Digital mammography. Left breast, cranio-caudal projection. Patient age 60.
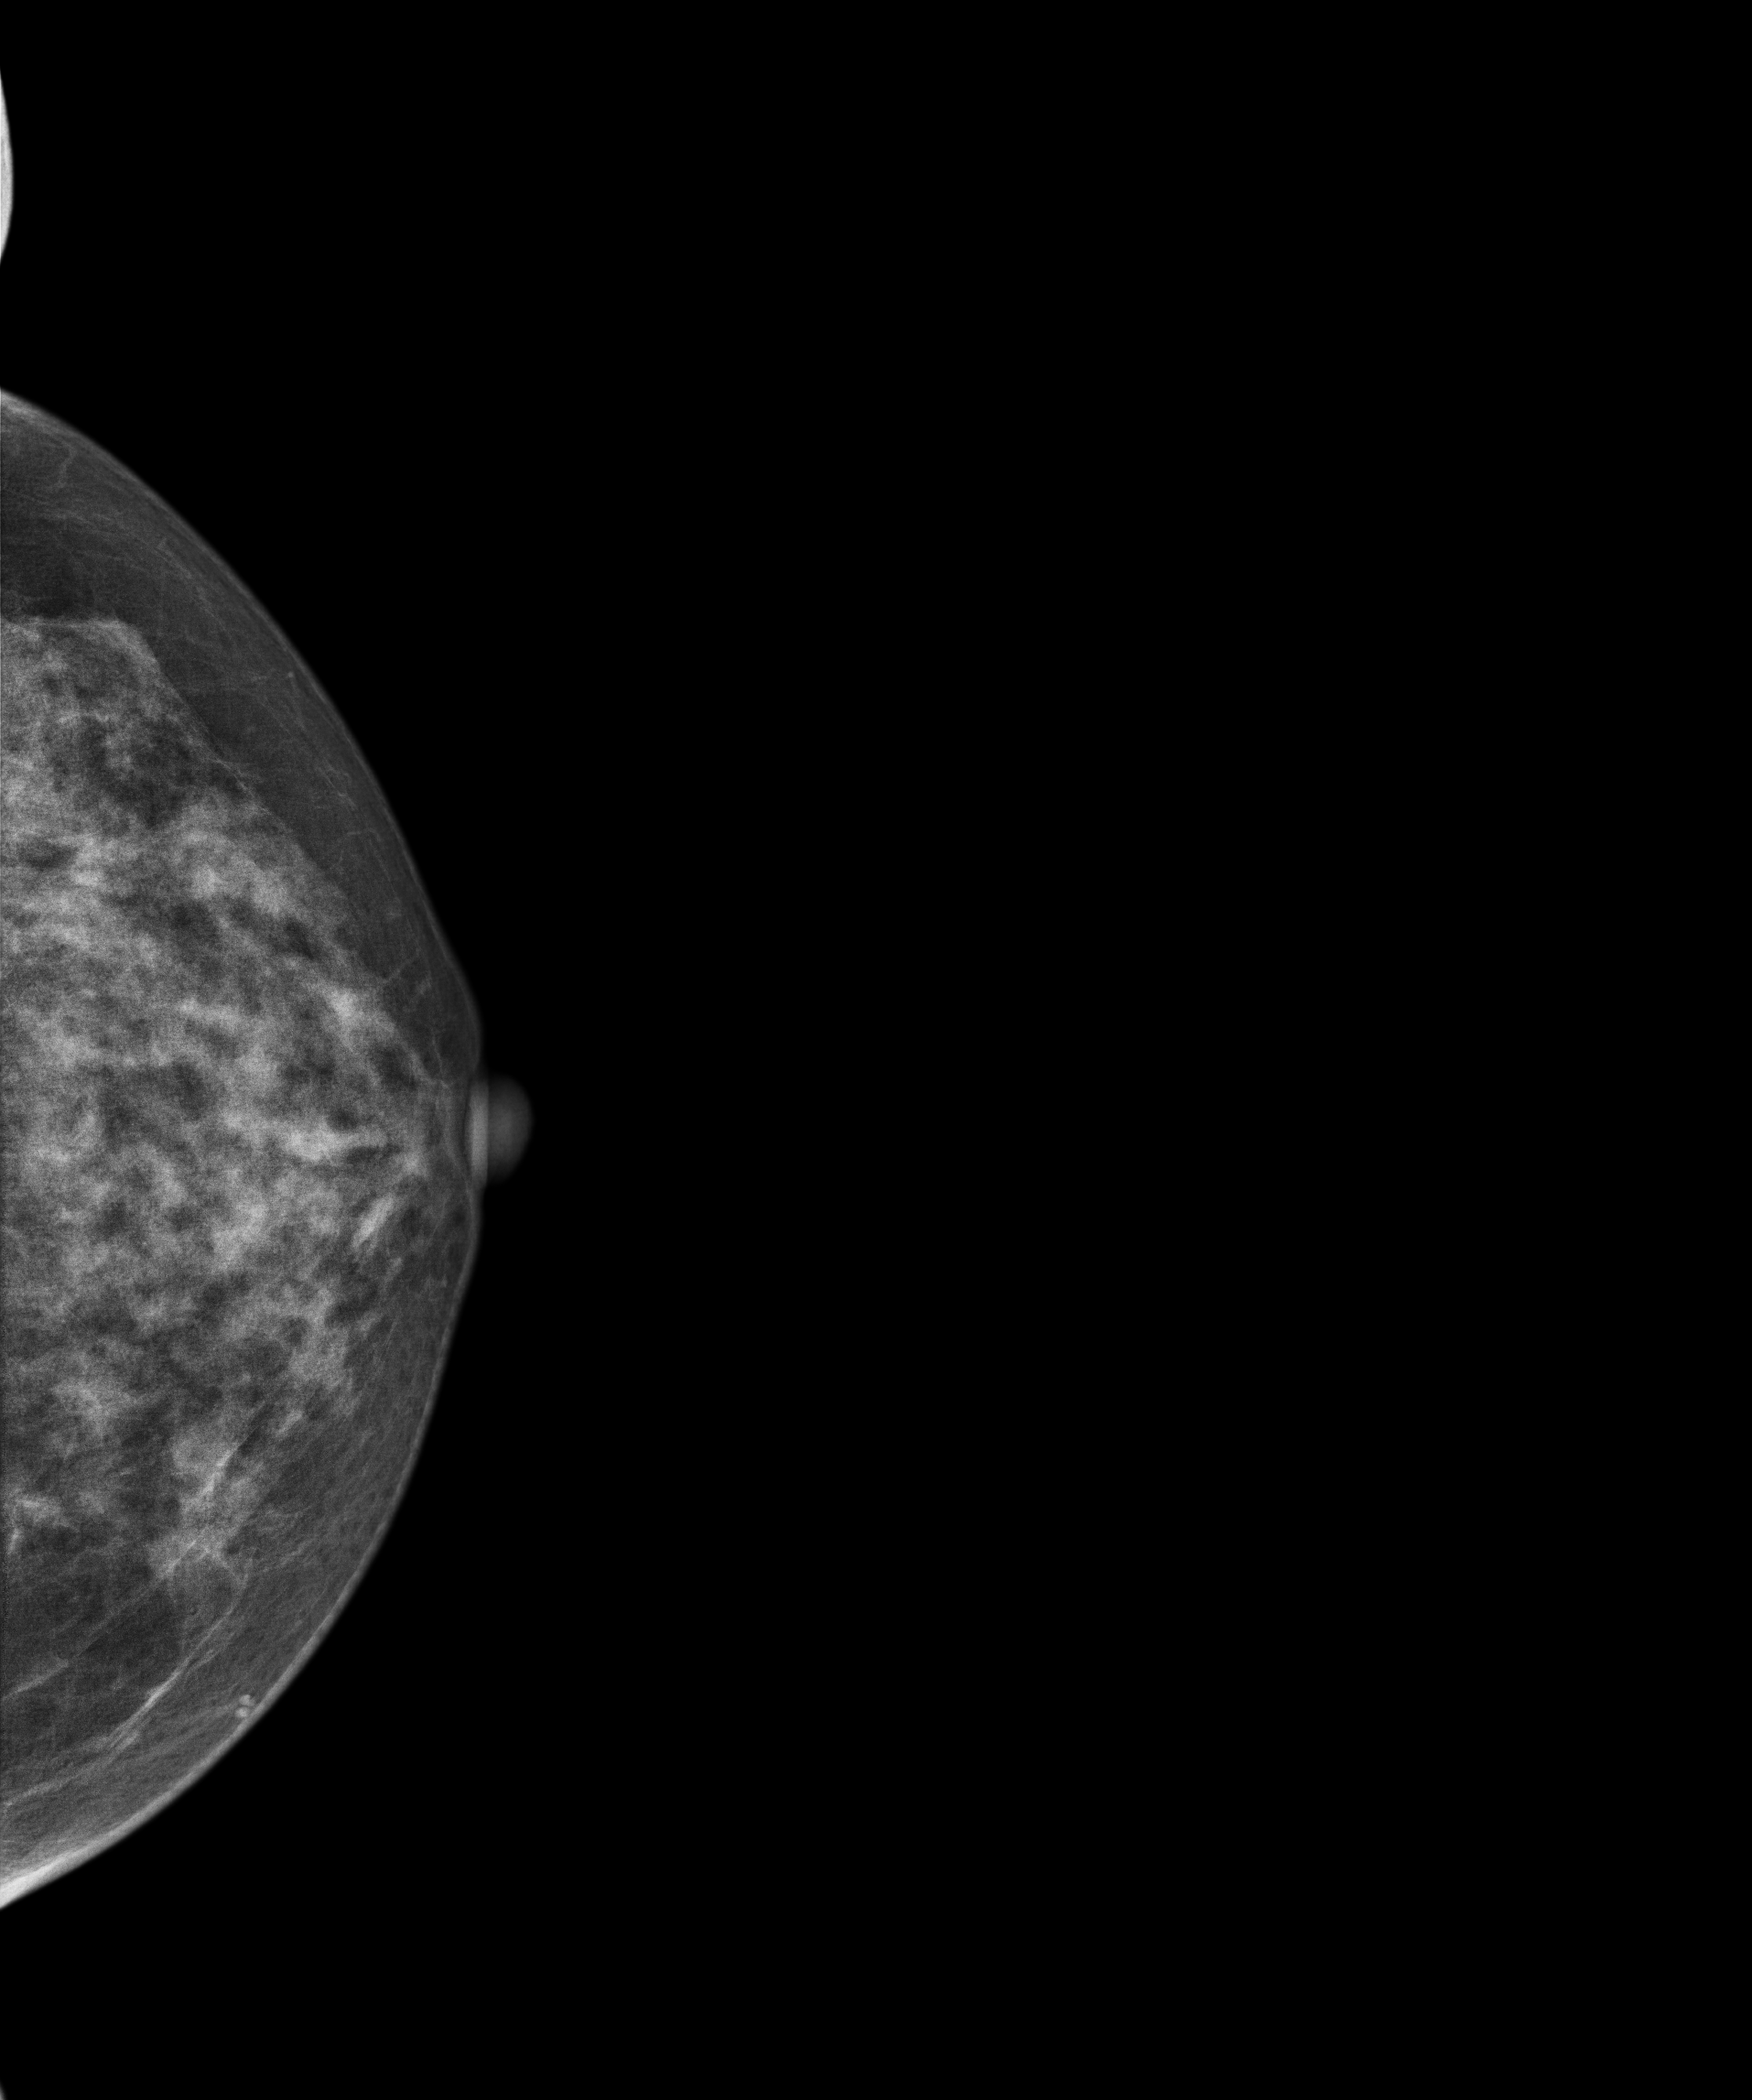
This breast has a mass, pathology-confirmed malignant. Molecular subtype: luminal B.